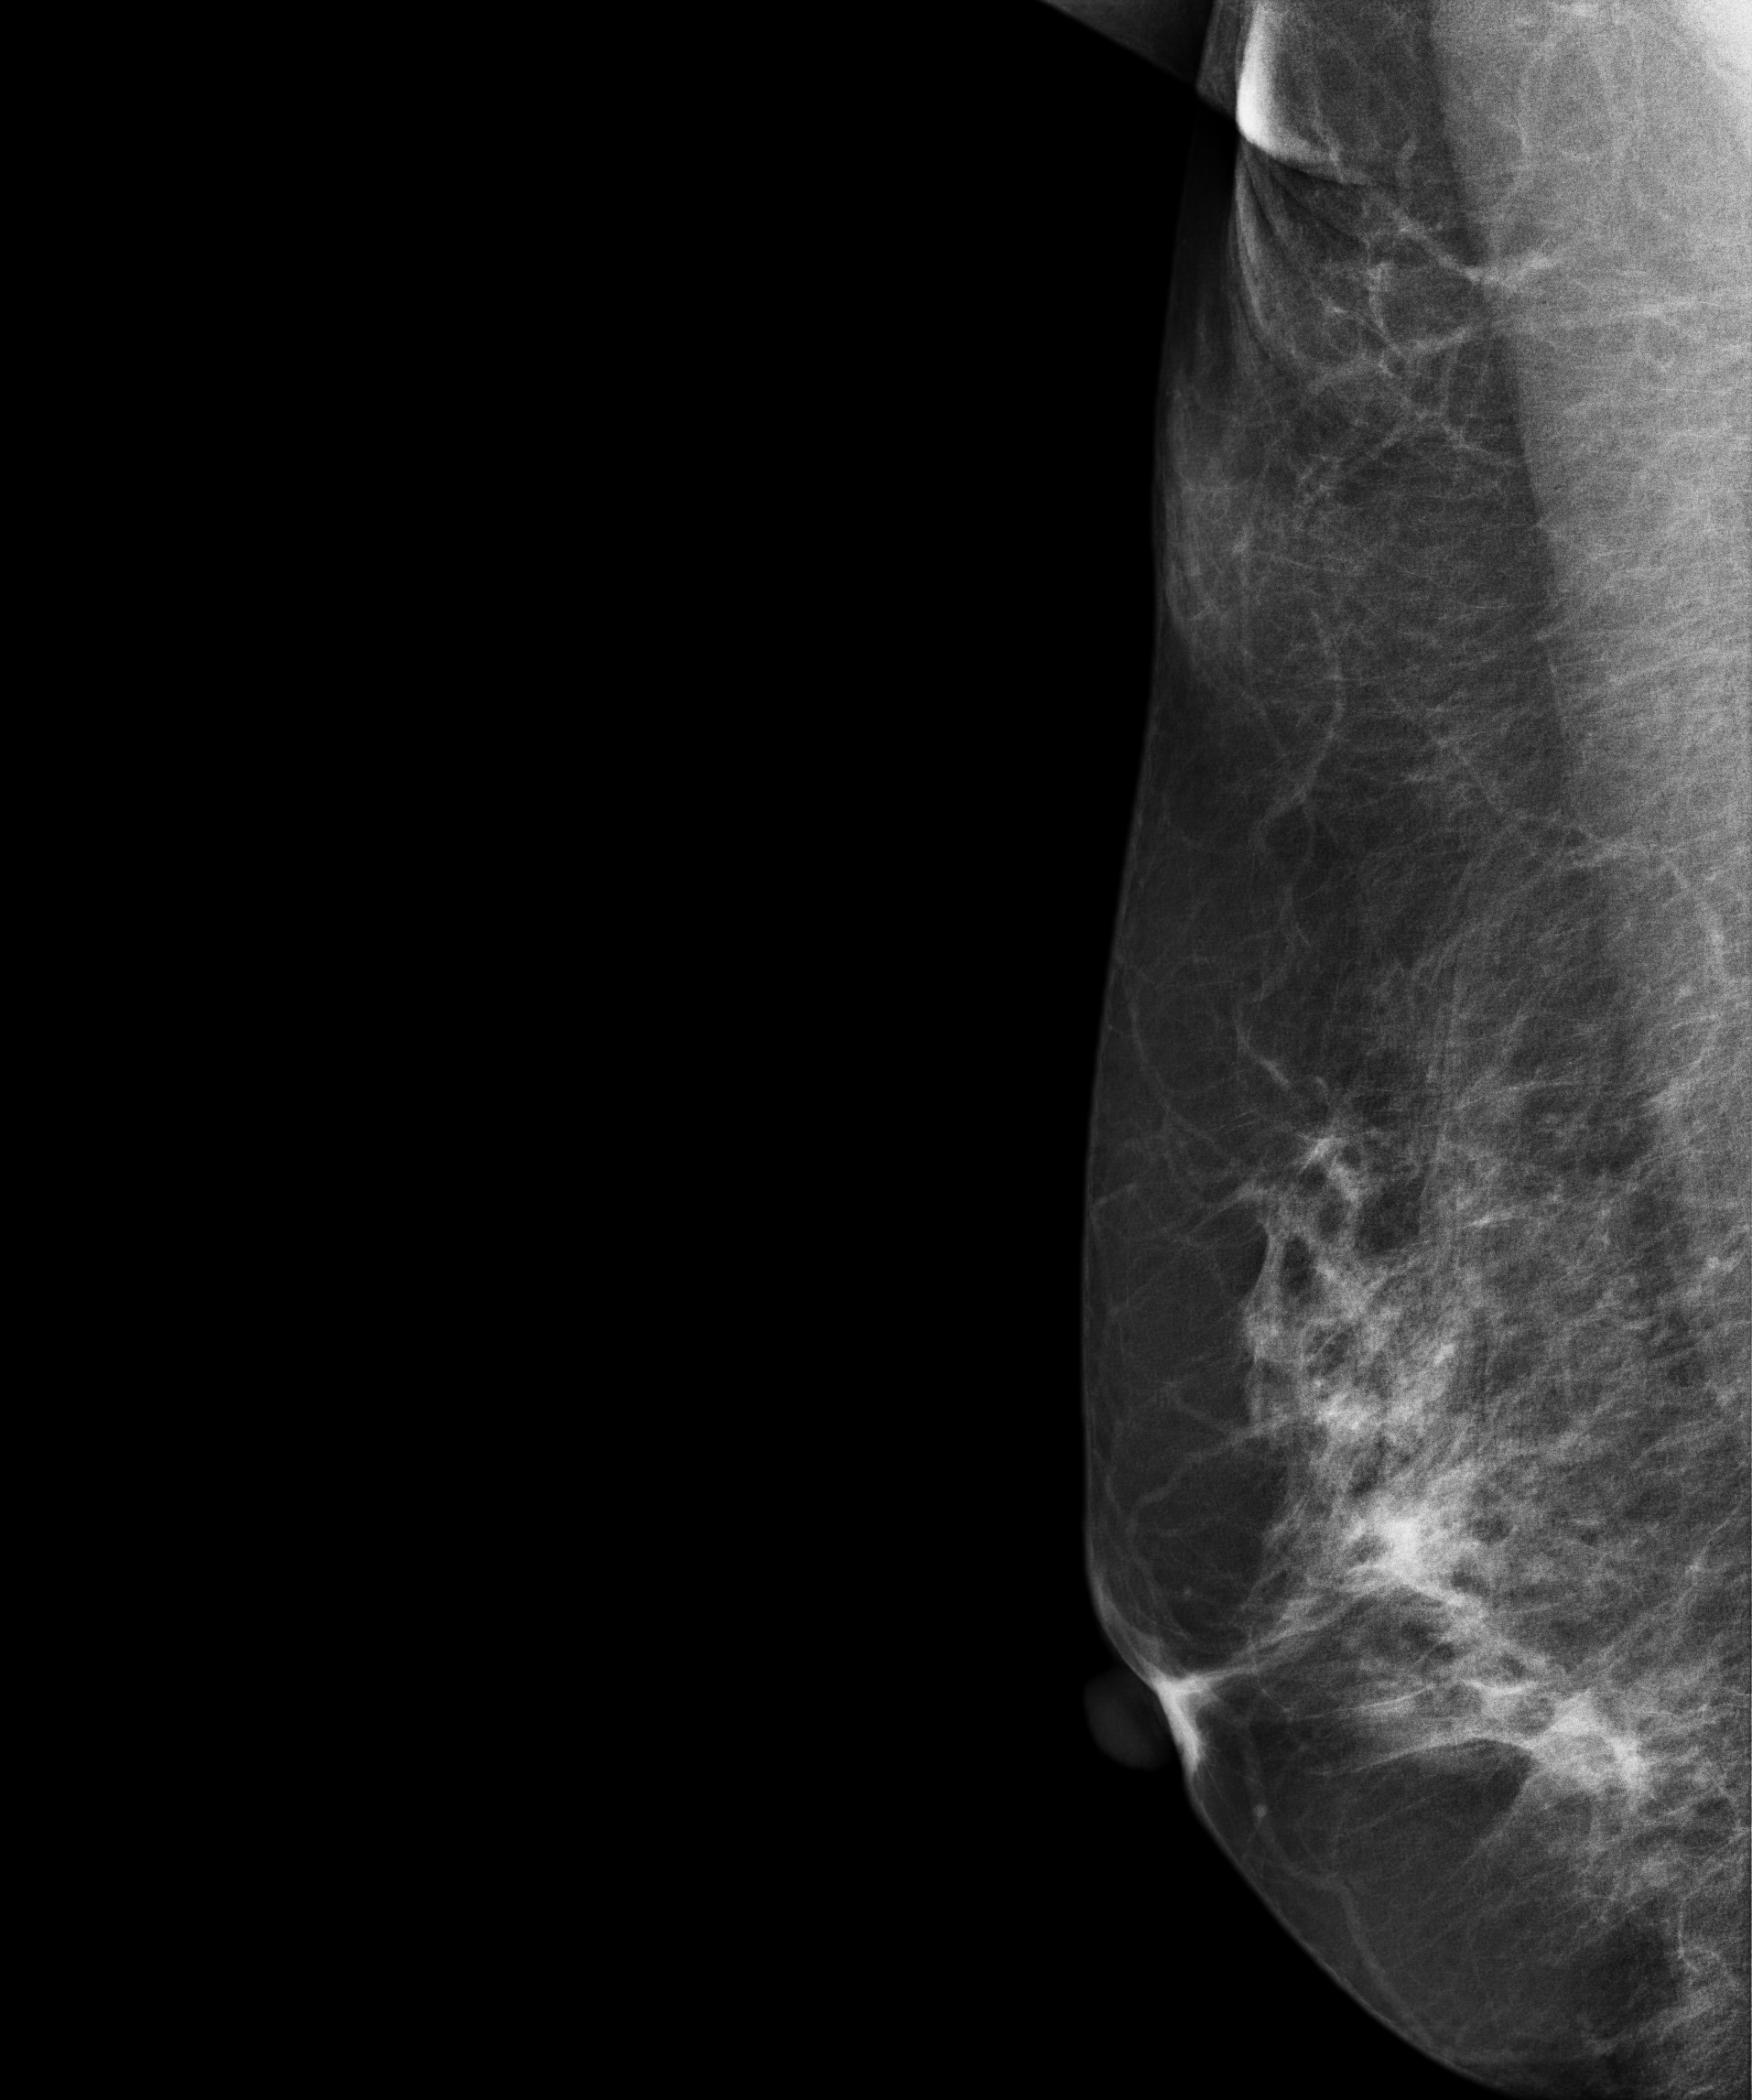
Mammogram, right breast, medio-lateral oblique view. Patient age 59.
Contralateral breast — no documented abnormality on this side.